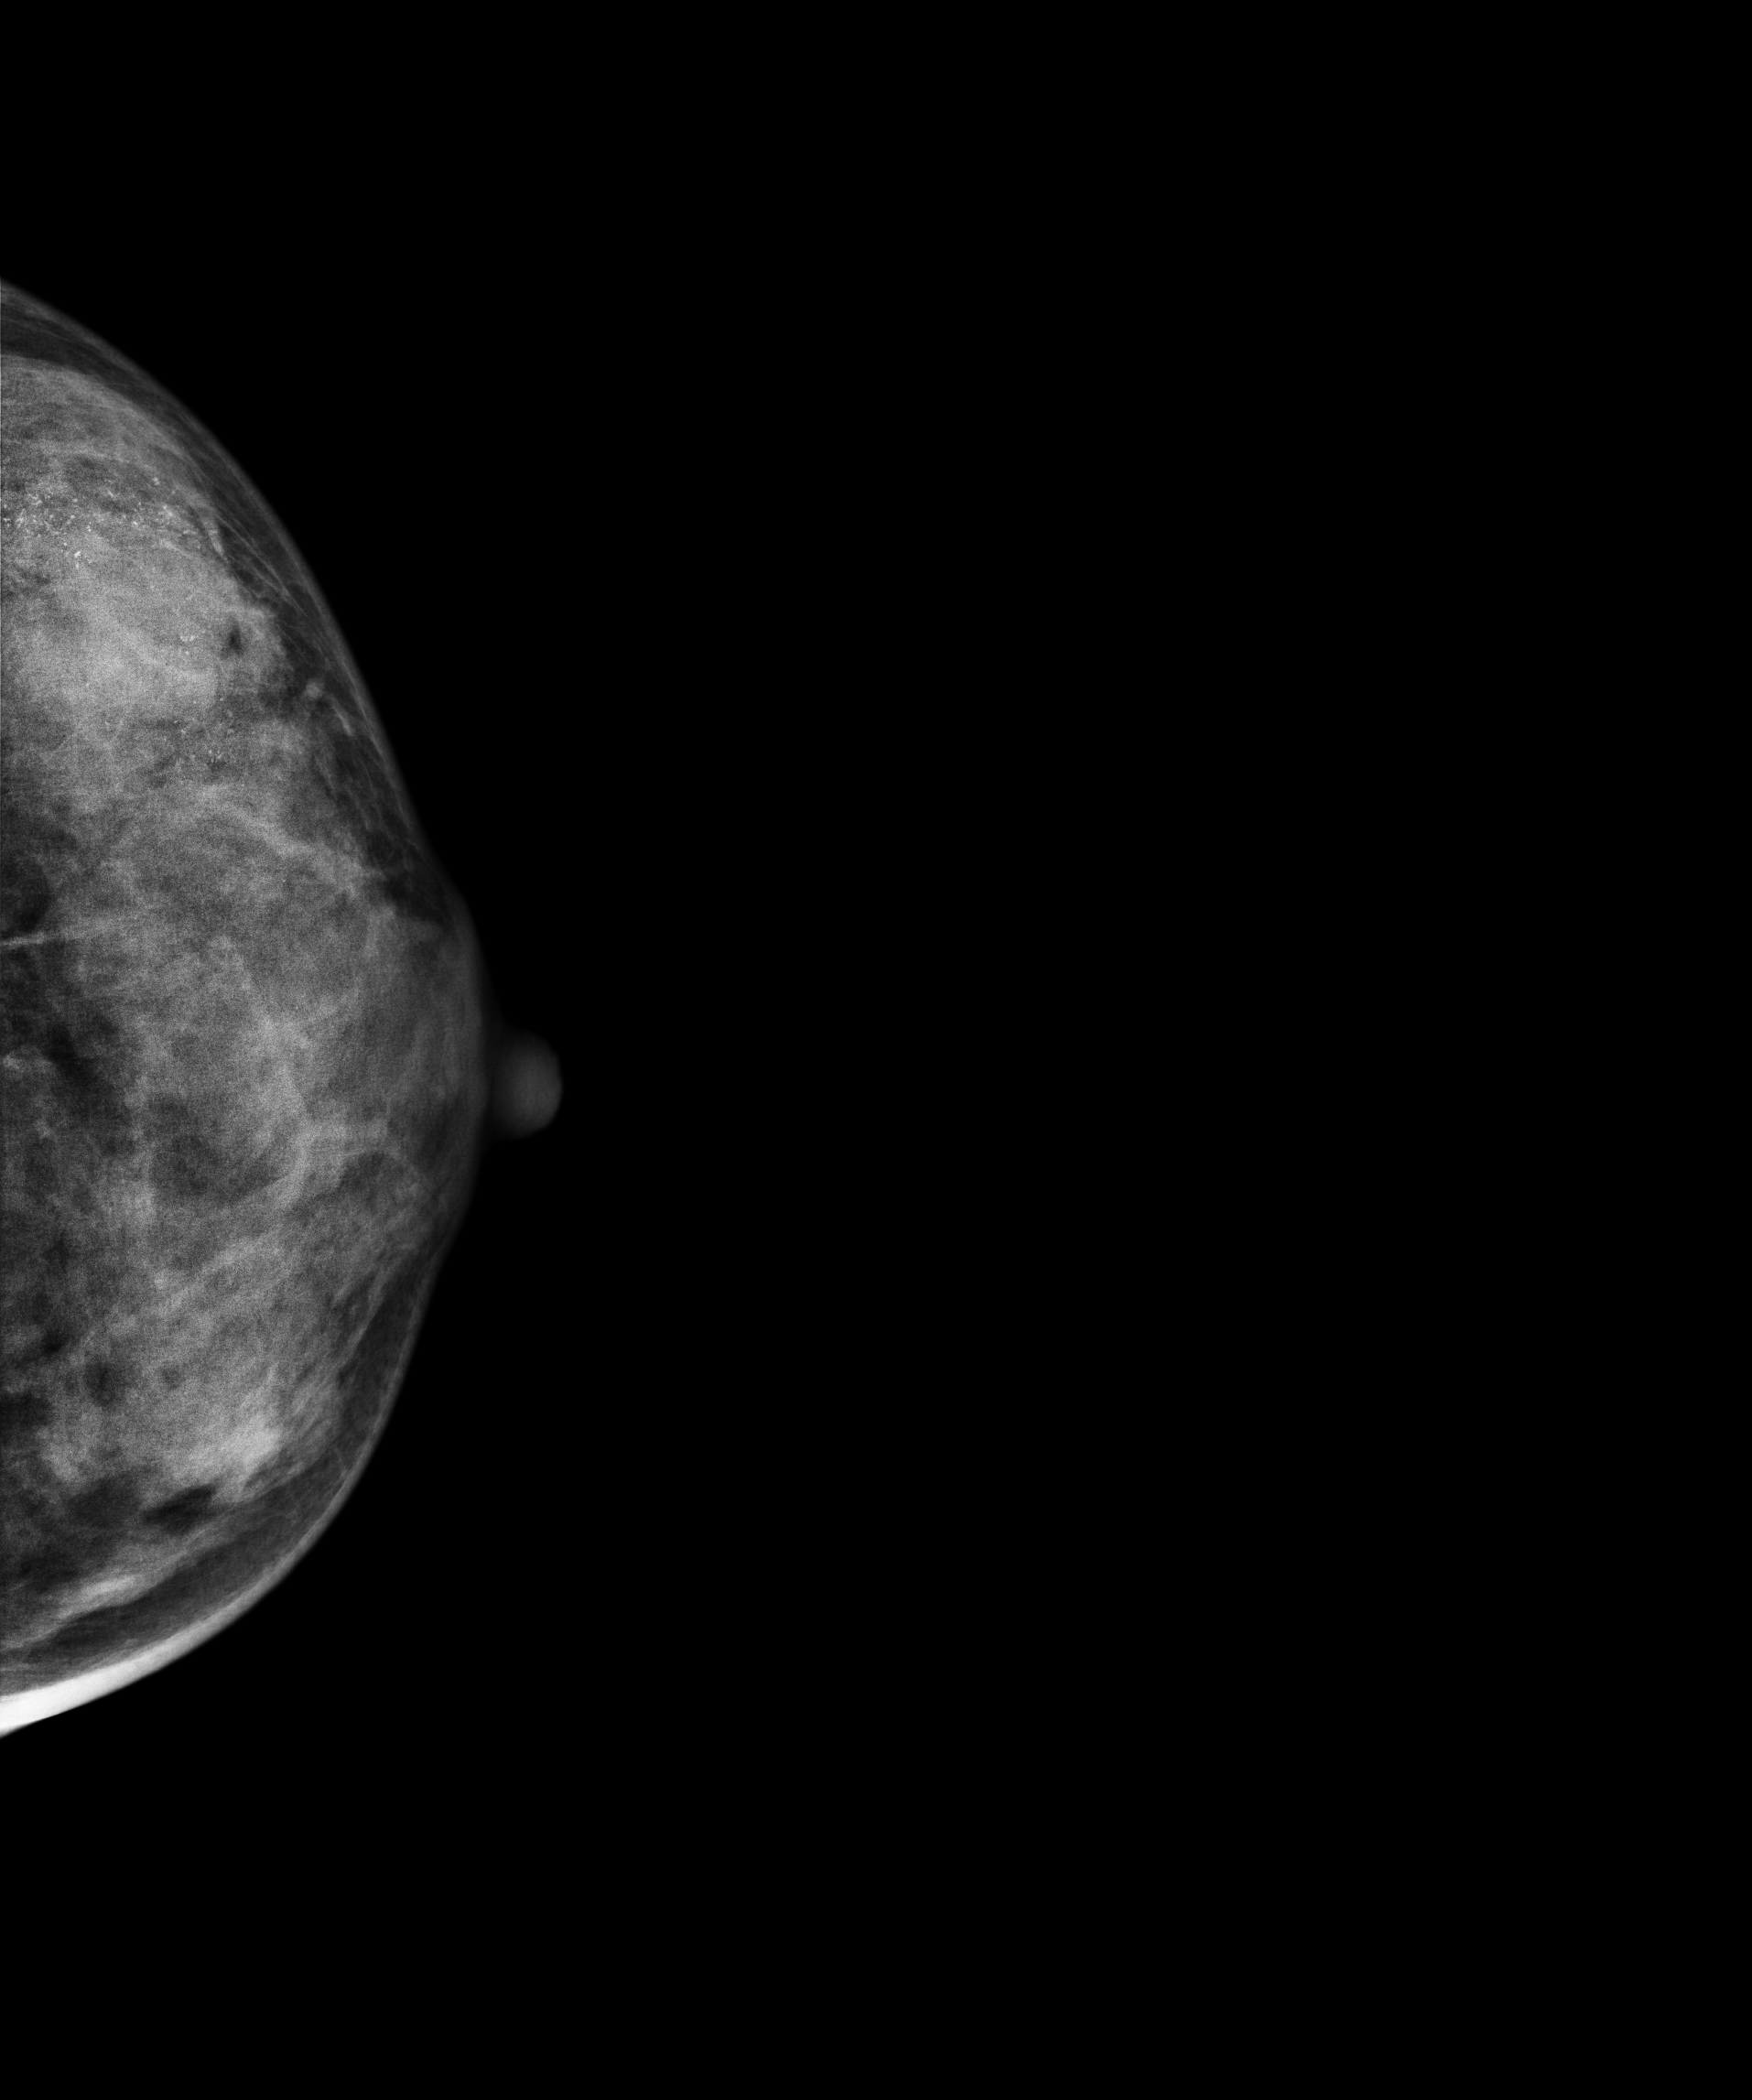
Digital mammography. Left breast, cranio-caudal projection. 40 y/o patient.
This breast has a mass and calcifications, biopsy-proven malignant.